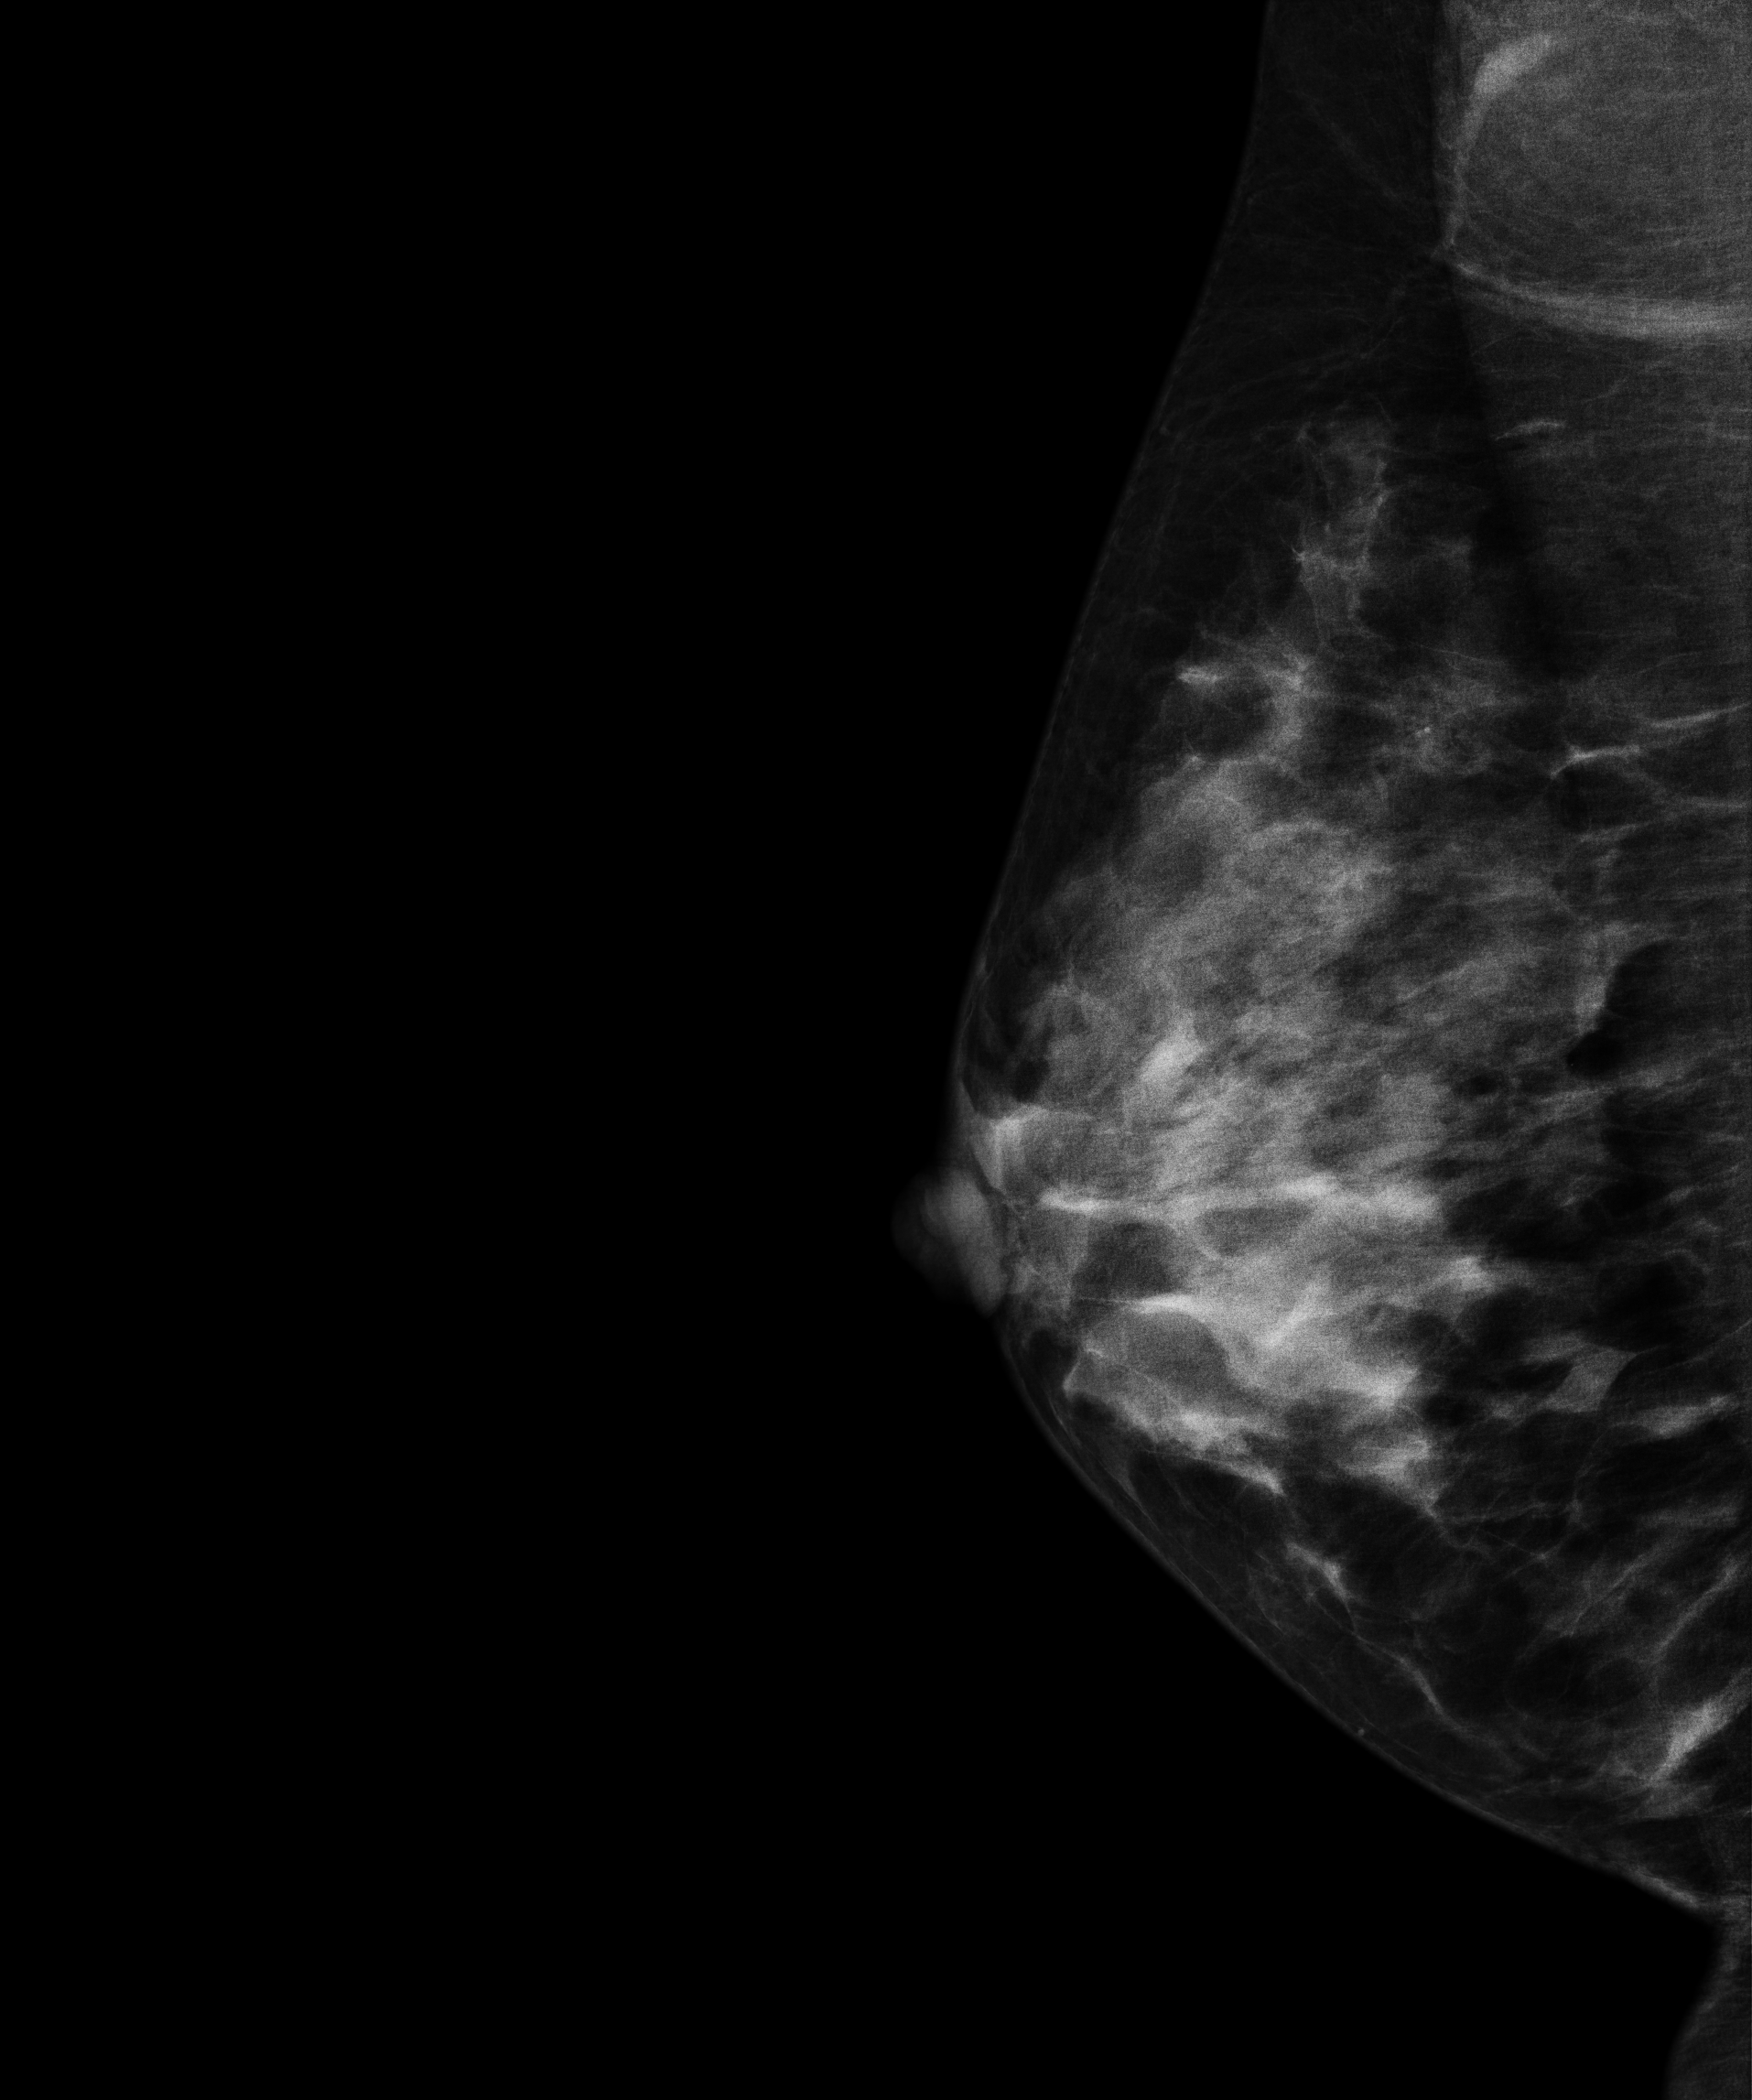
Mammogram, right breast, medio-lateral oblique view. Patient age 50.
Contralateral breast — no documented abnormality on this side.